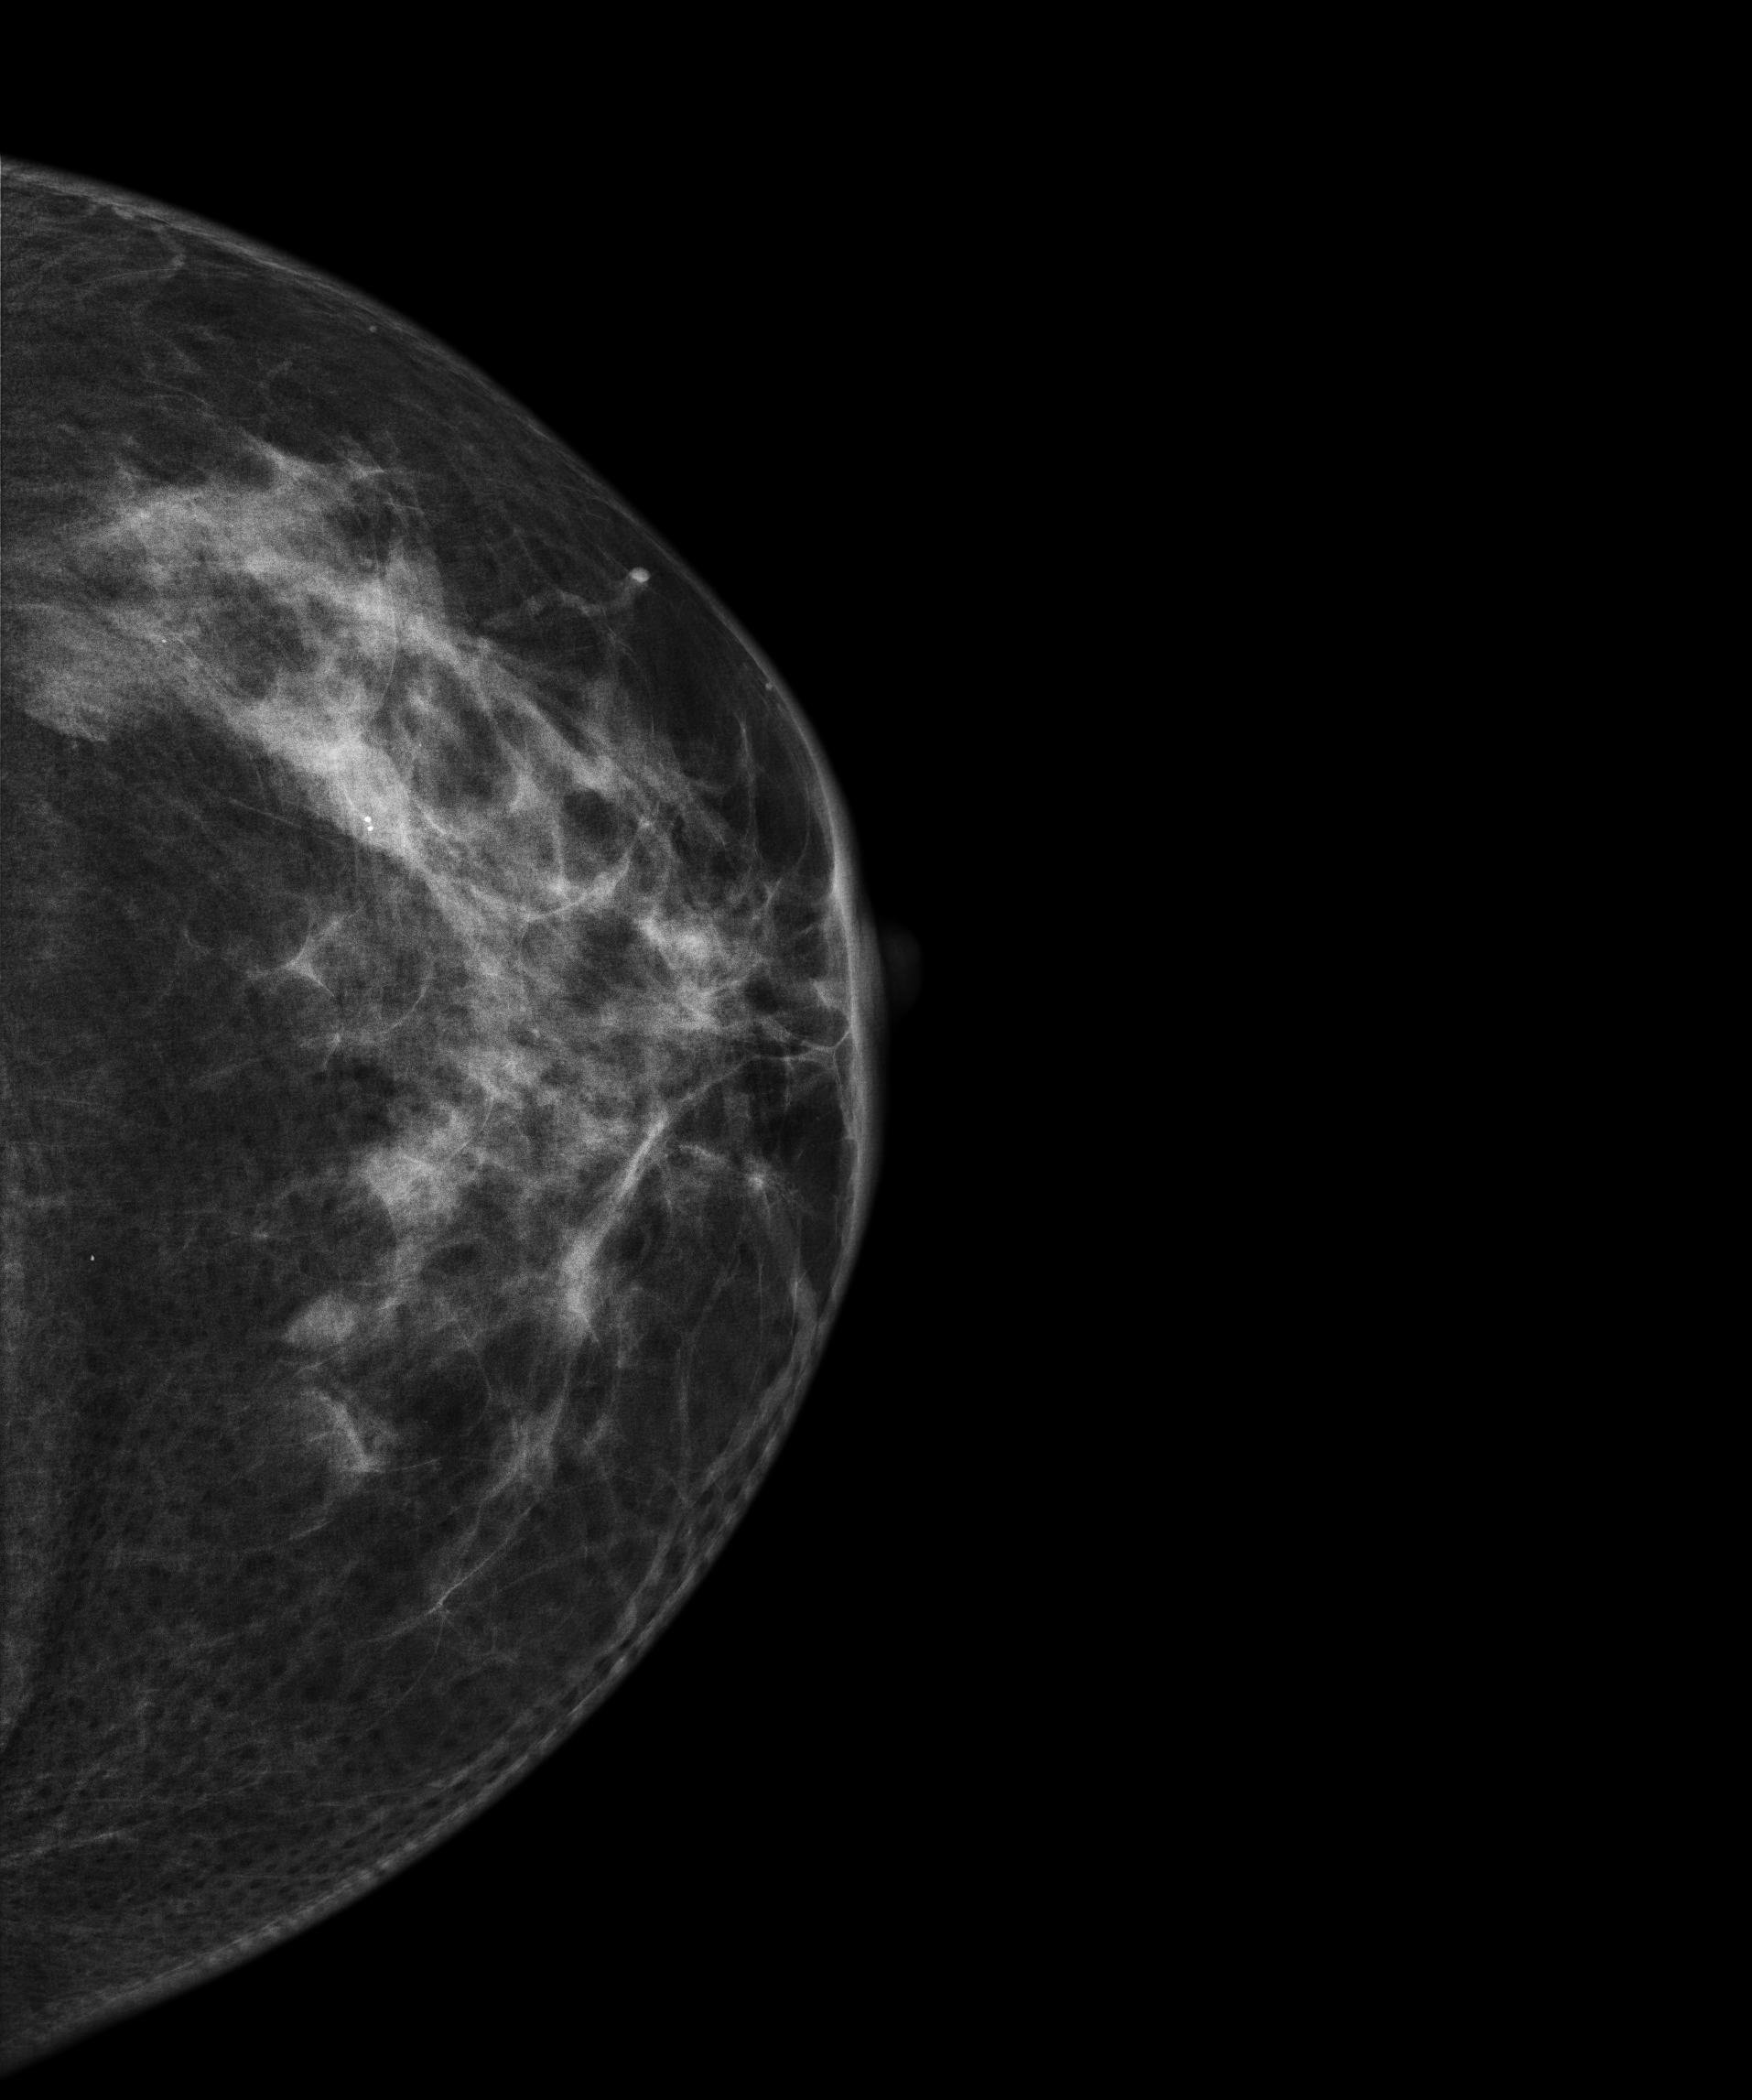
Left-breast mammogram, CC. Patient age 50.
This breast has a mass and calcifications, histologically confirmed benign.